Digital mammography. Left breast, MLO projection. Patient age 53.
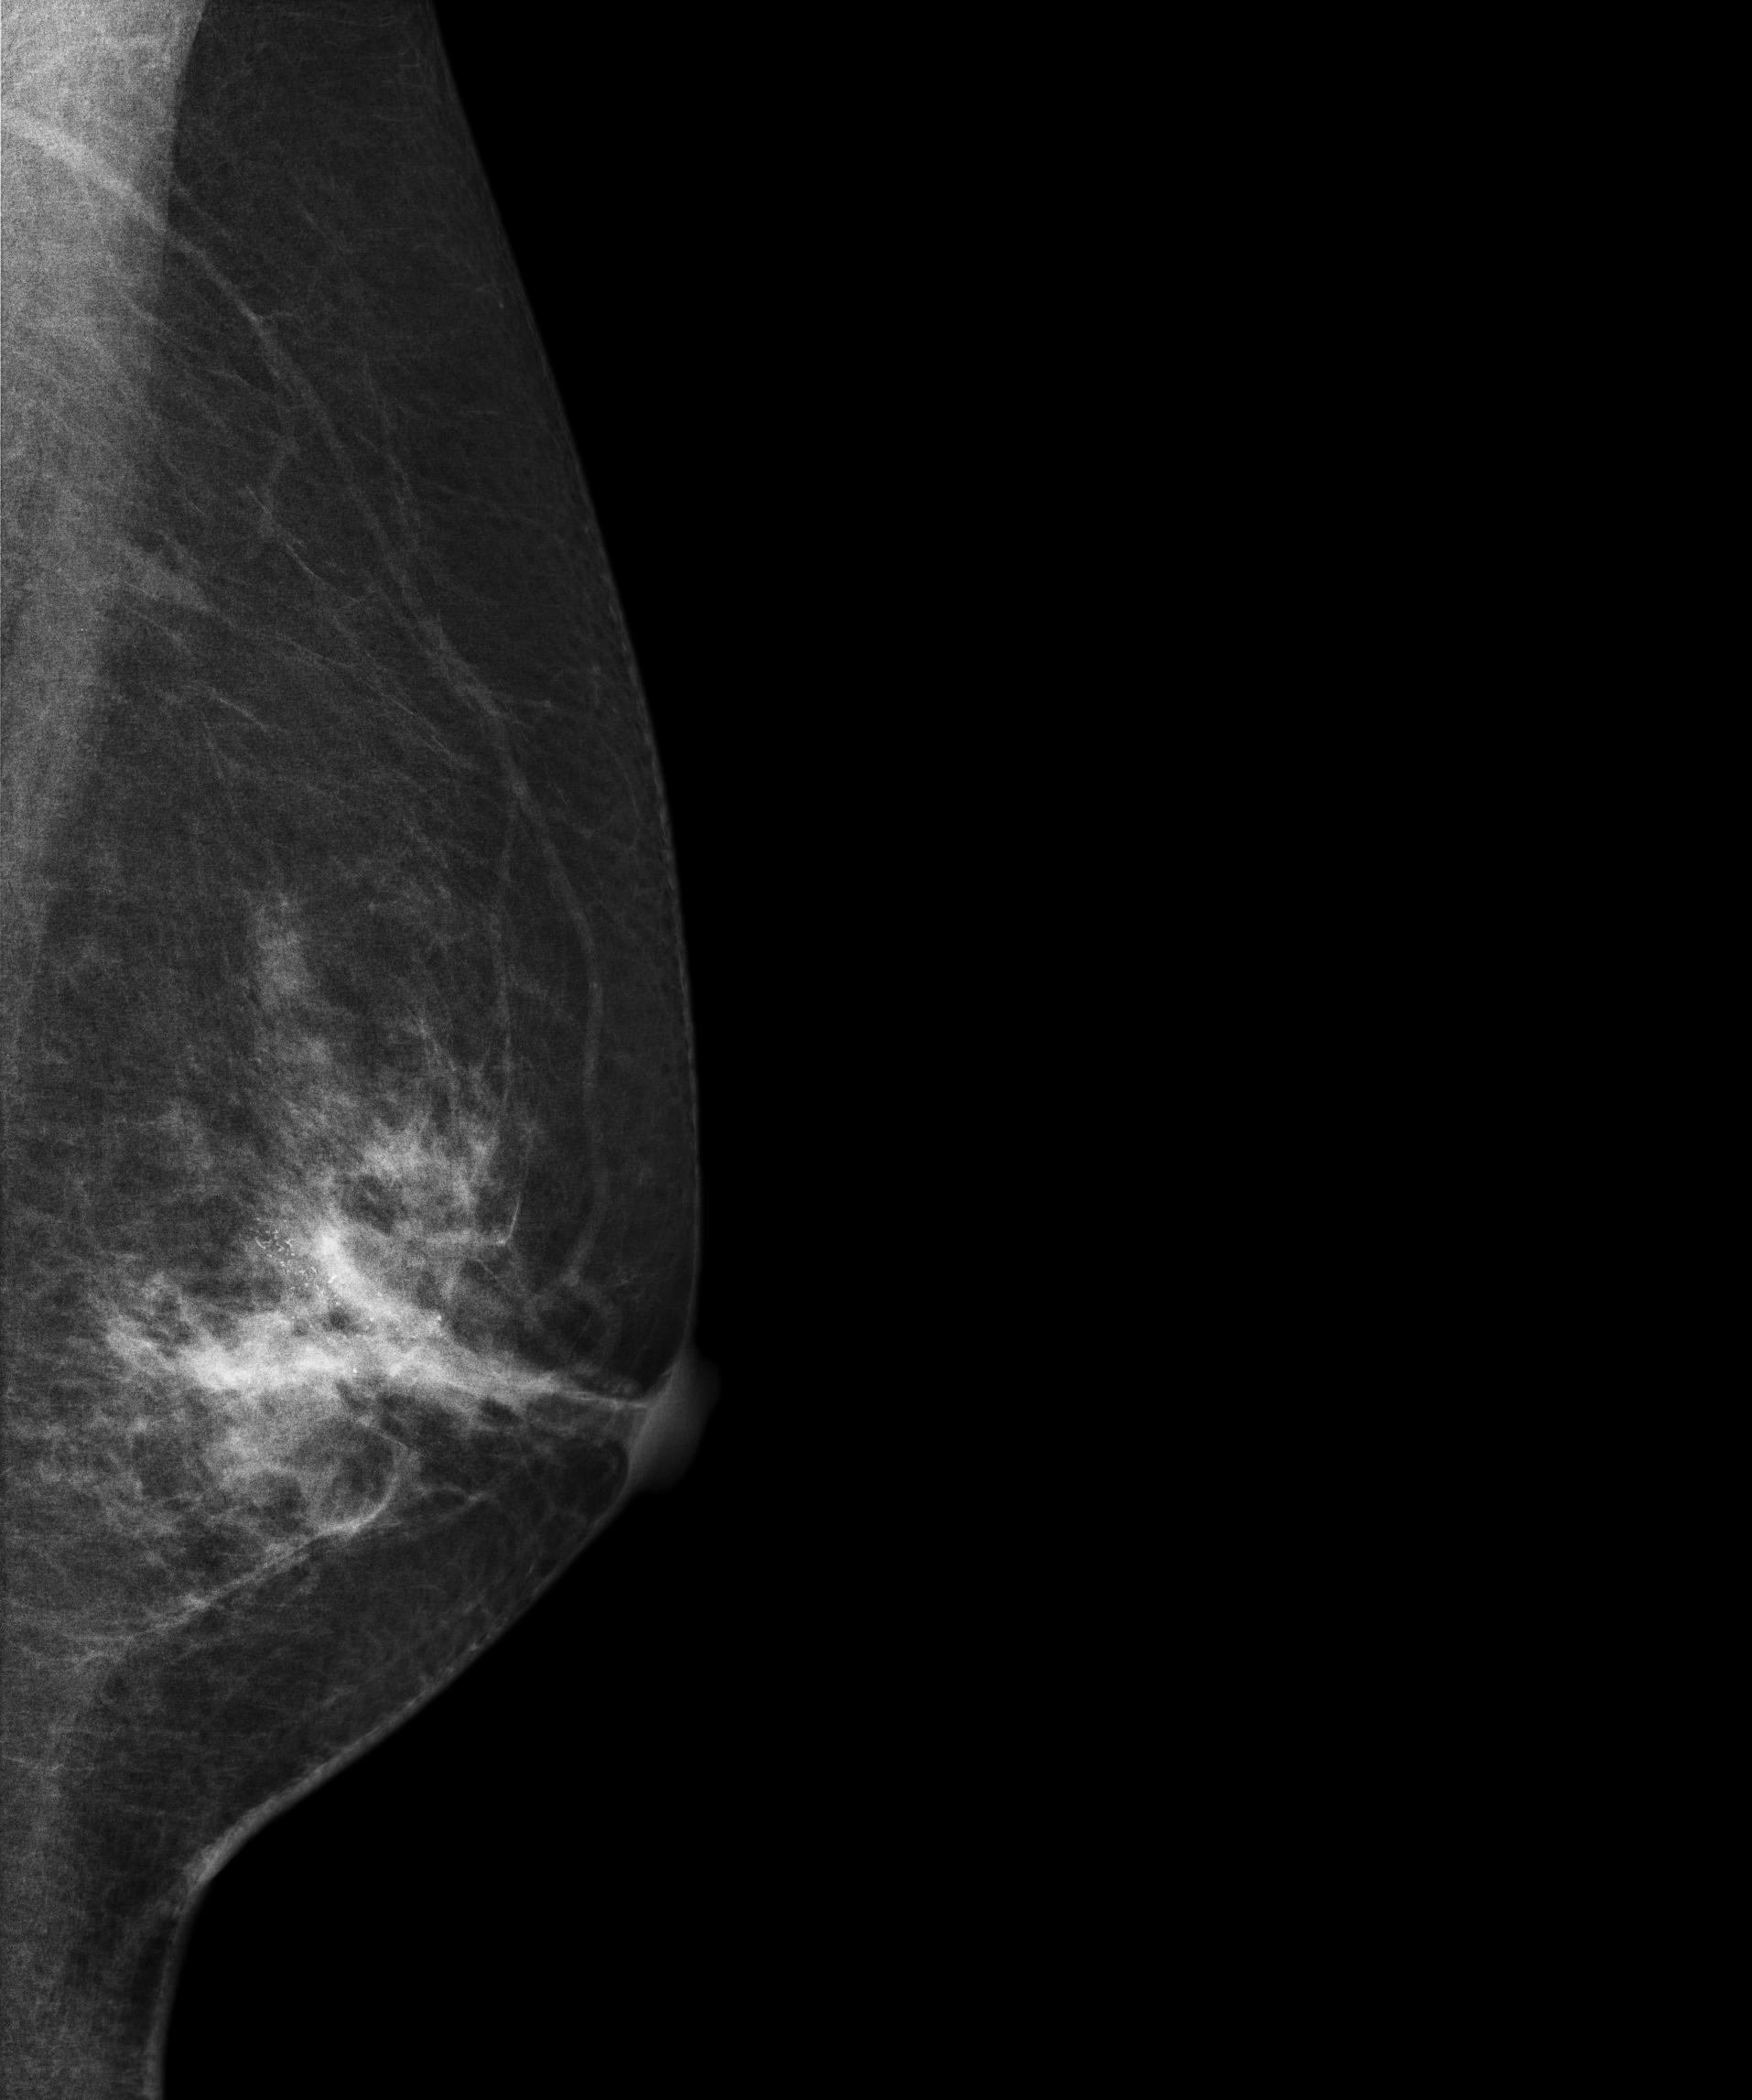
This breast has a mass and calcifications, histologically confirmed malignant.